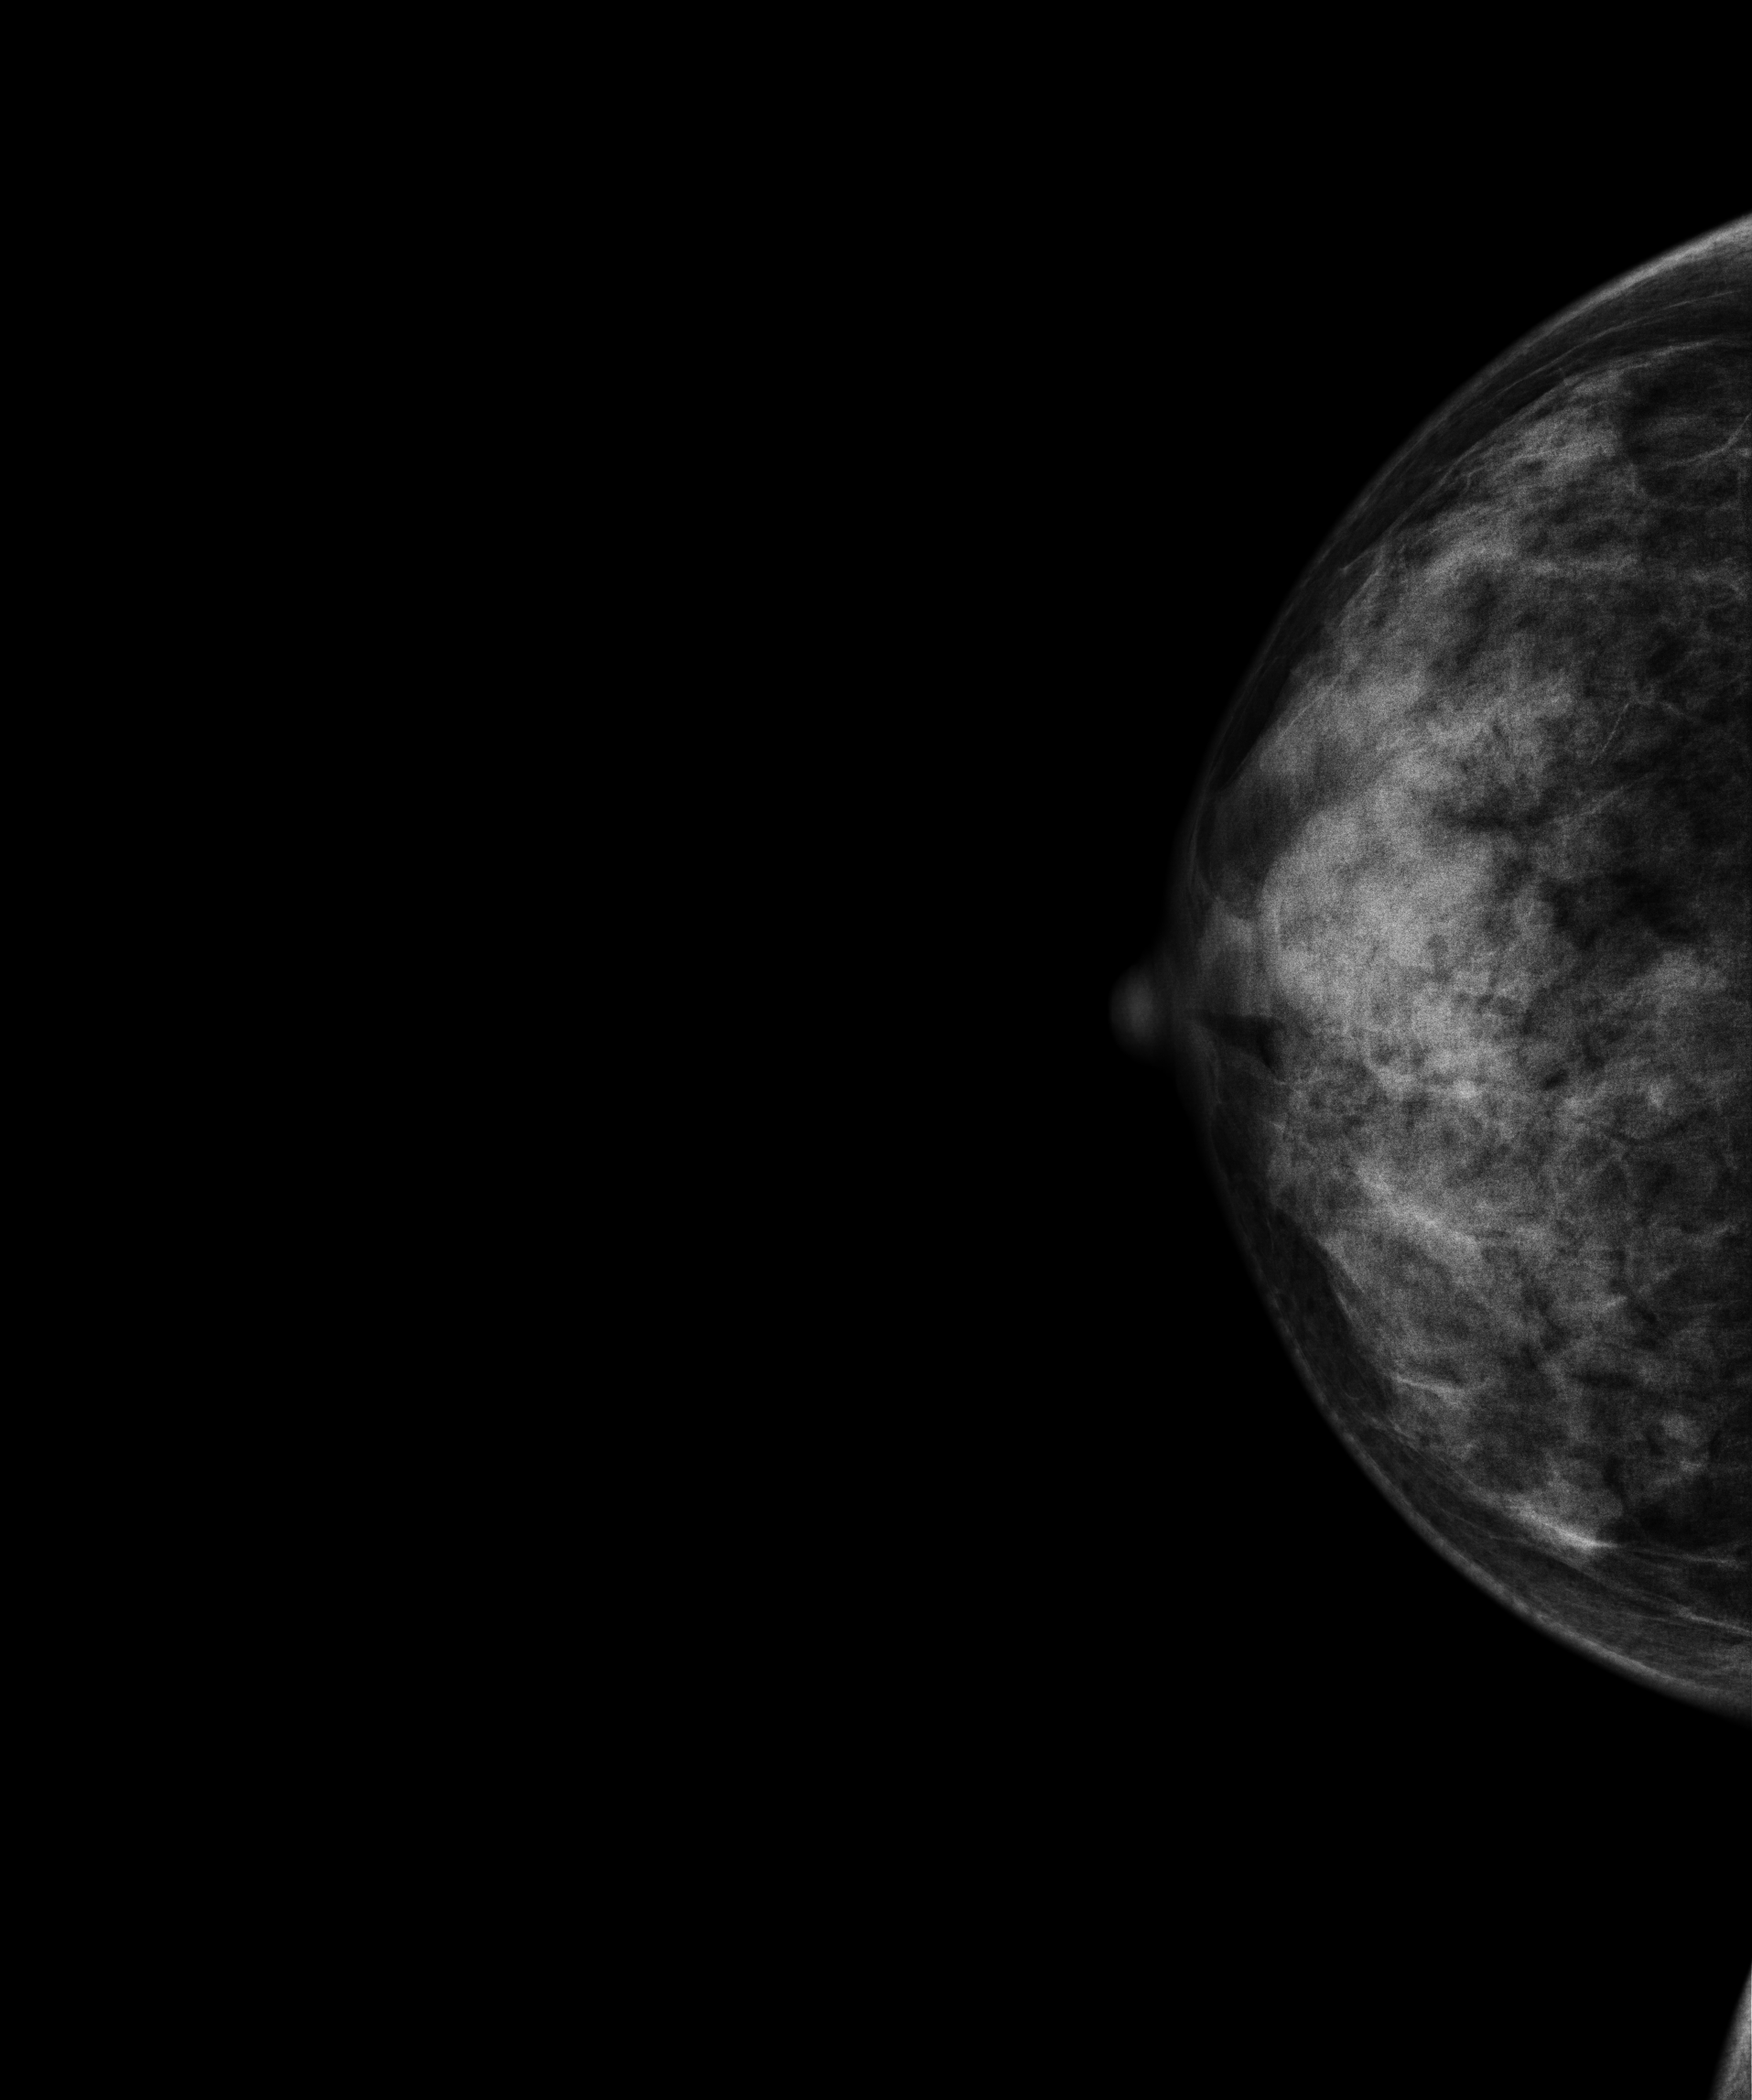
Digital mammography. Right breast, CC projection. 37-year-old patient.
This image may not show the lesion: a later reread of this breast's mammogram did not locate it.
This breast has a mass, biopsy-confirmed benign.